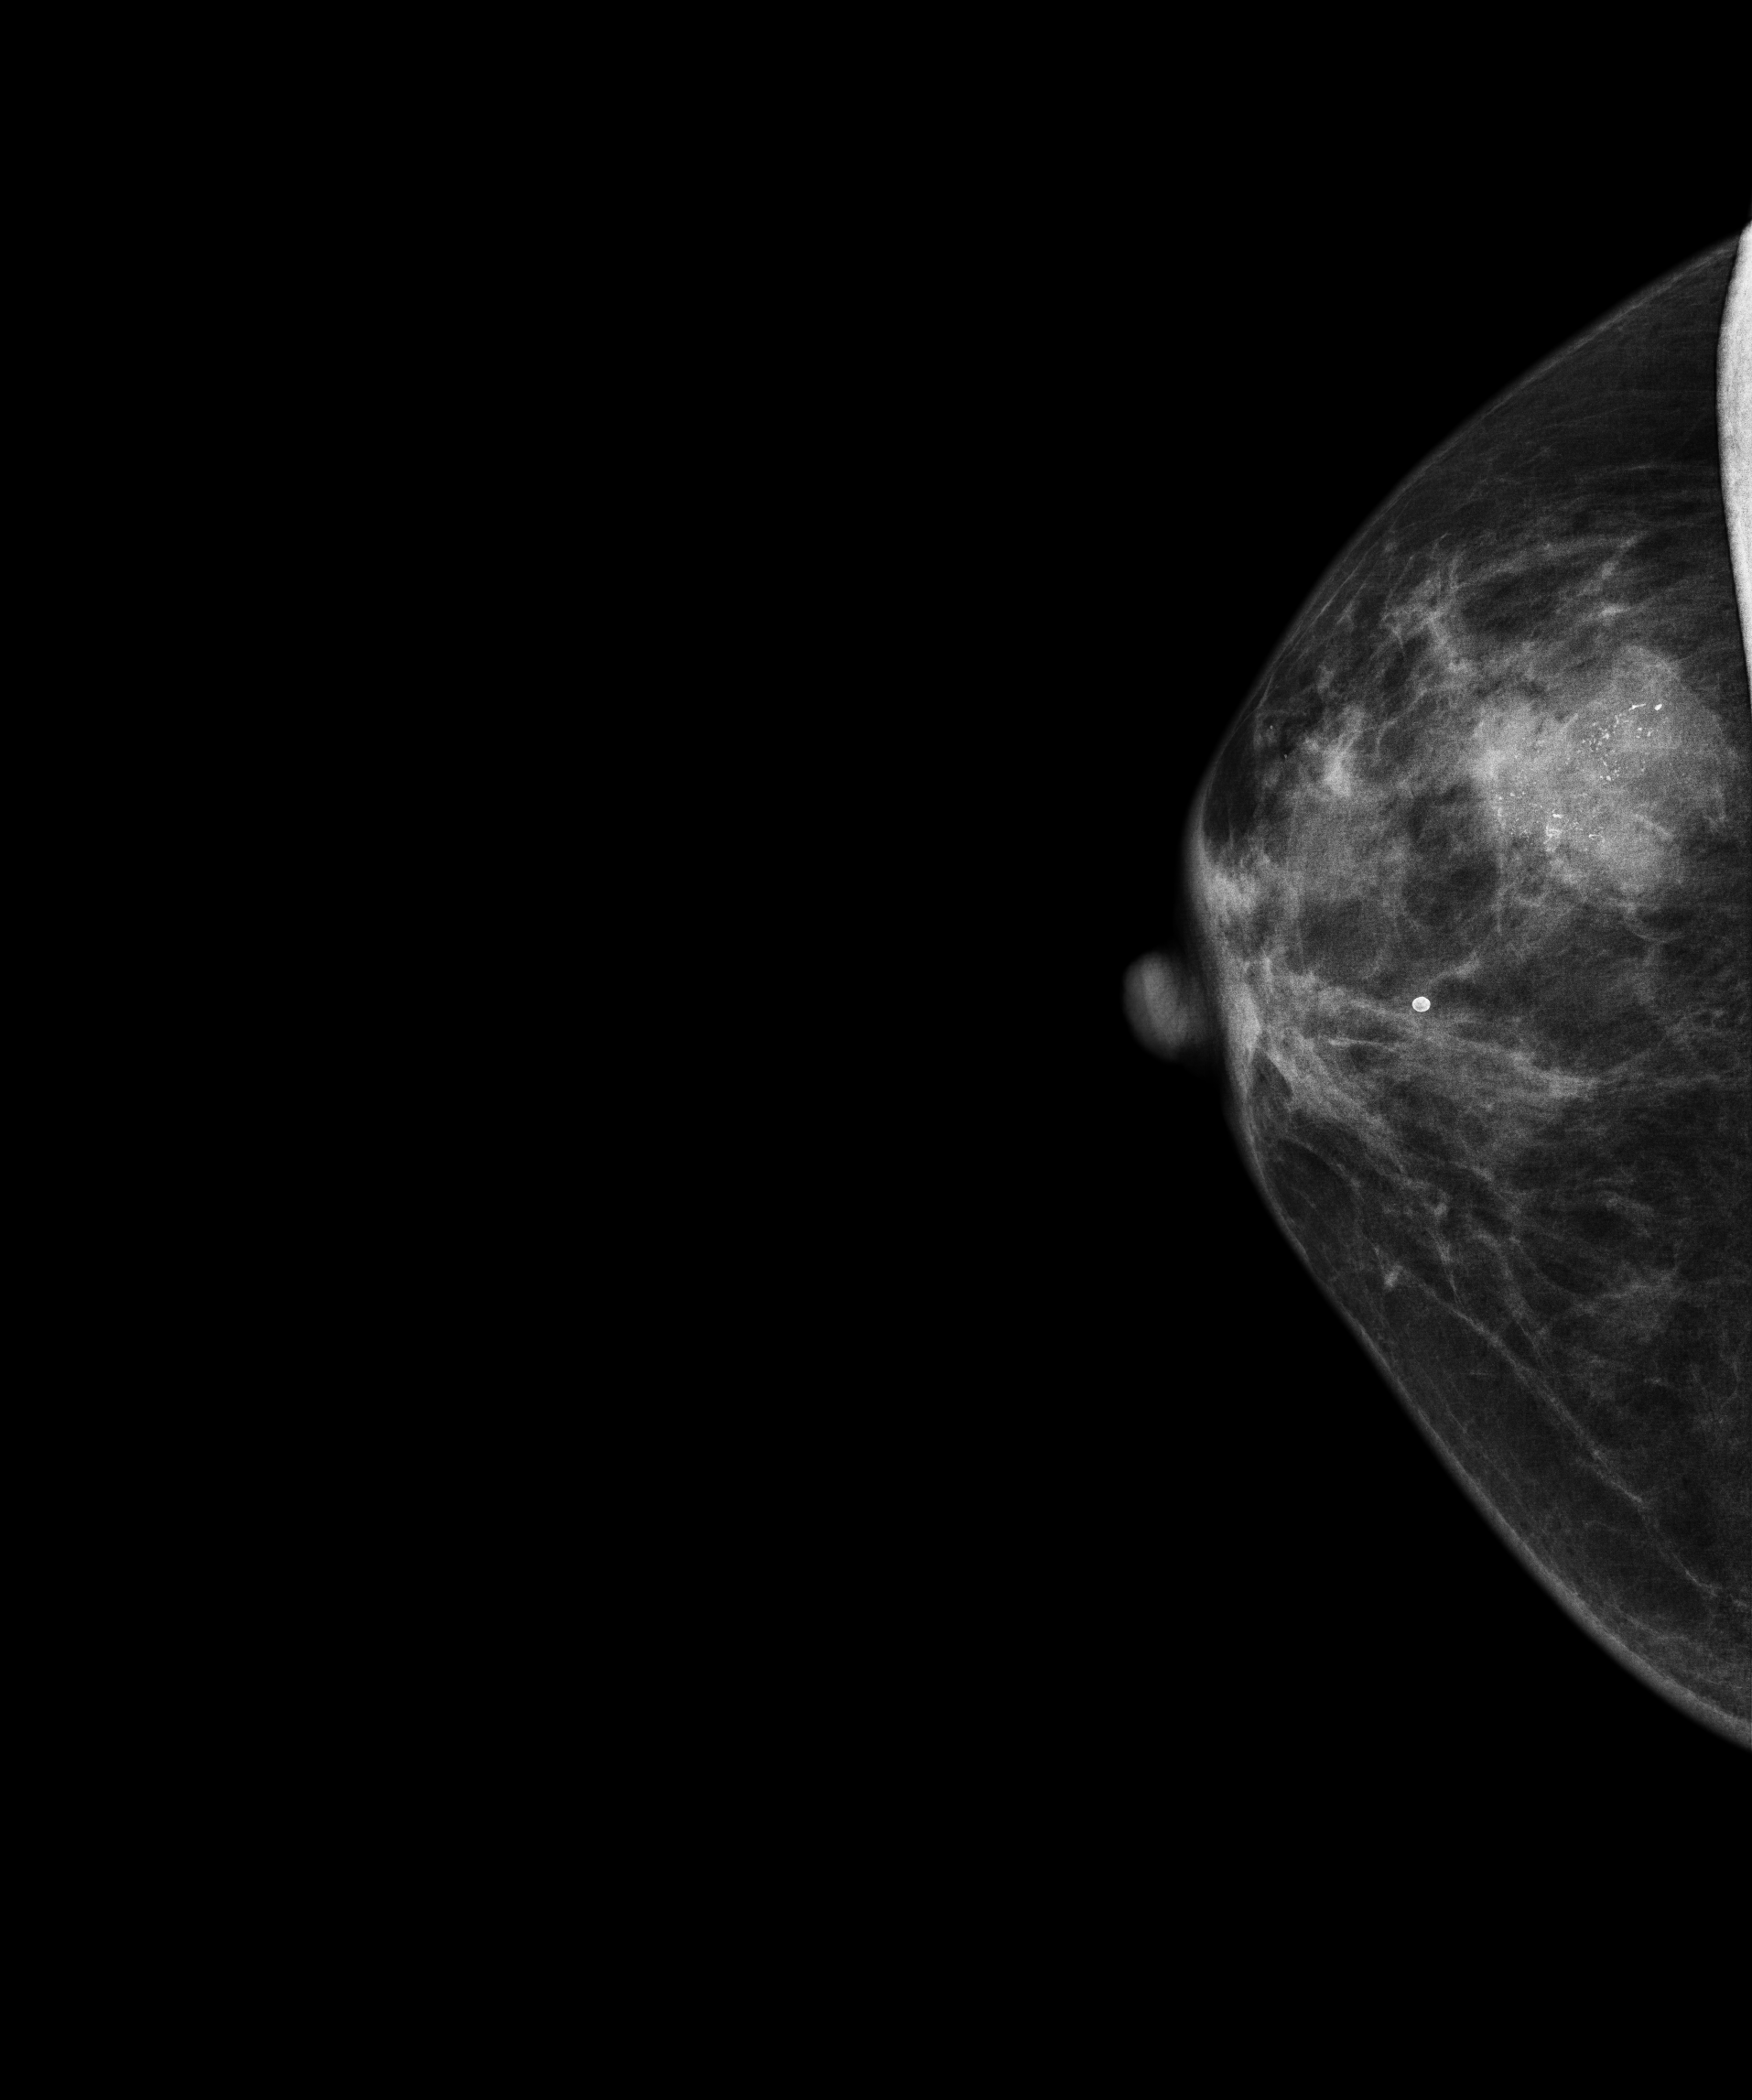
Digital mammography. Right breast, cranio-caudal projection. 67 y/o patient.
This breast has a mass and calcifications, biopsy-proven malignant.